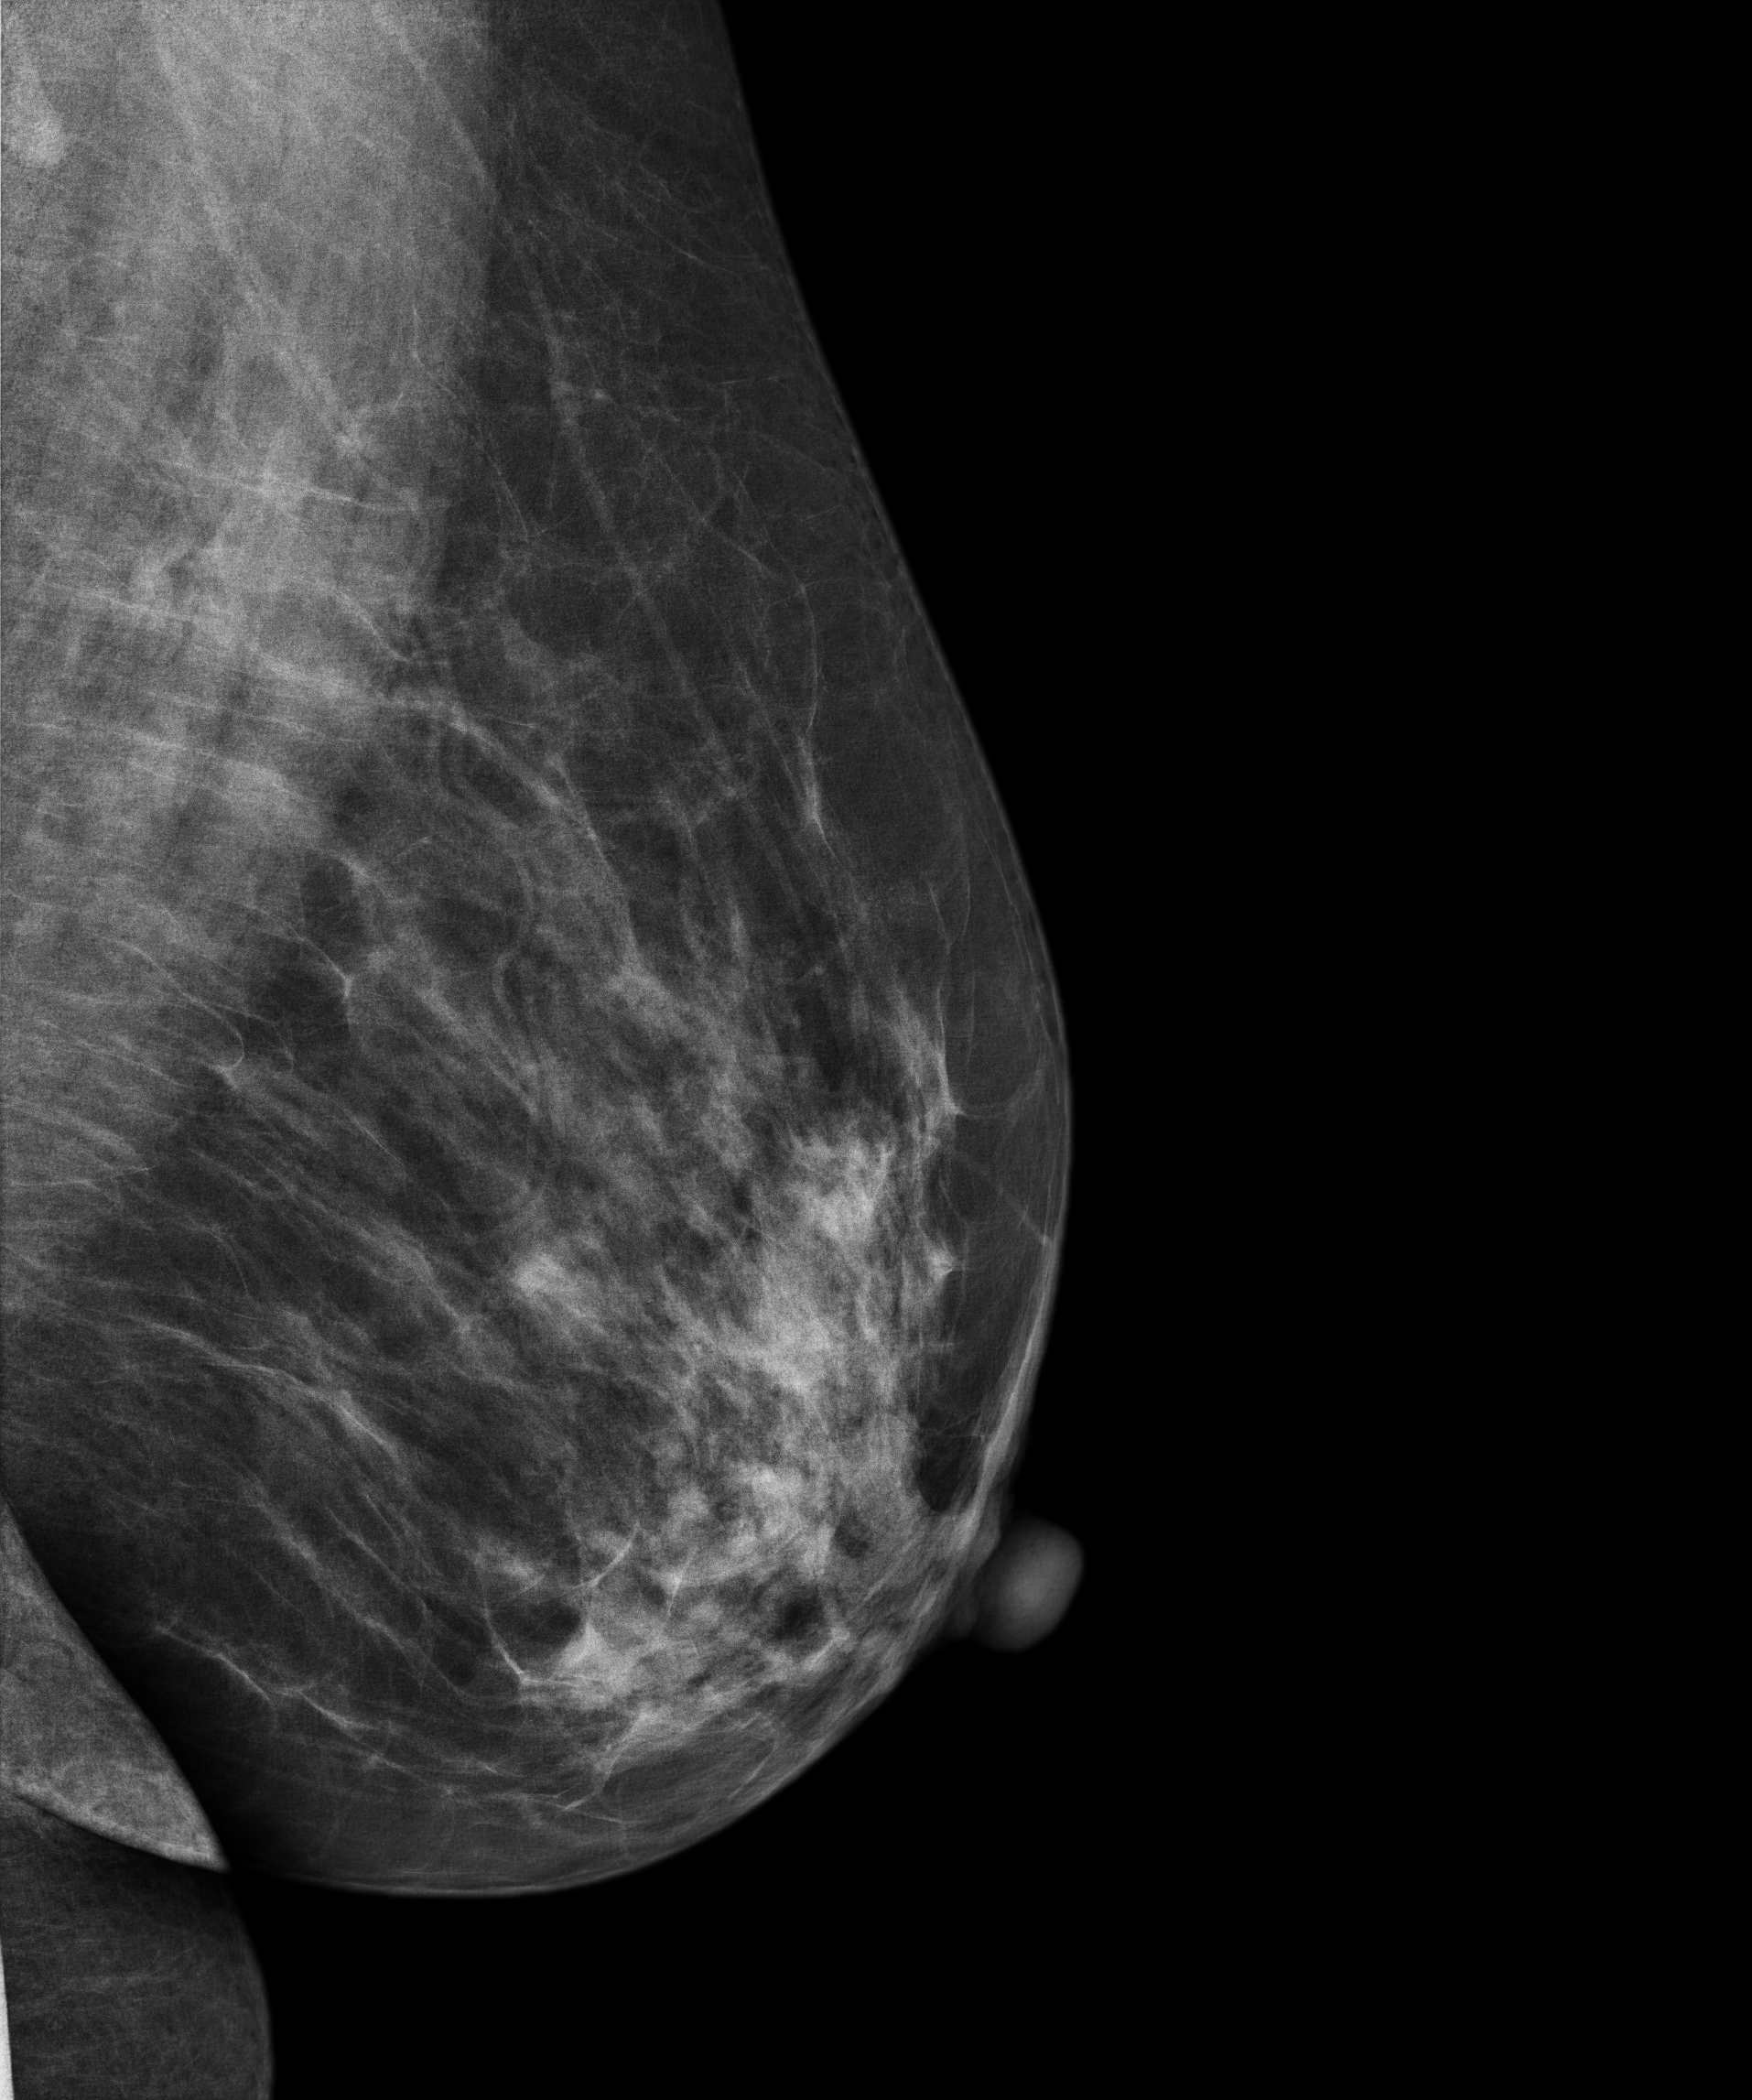
Mammogram, left breast, medio-lateral oblique view. 57 y/o patient.
Contralateral breast — no documented abnormality on this side.